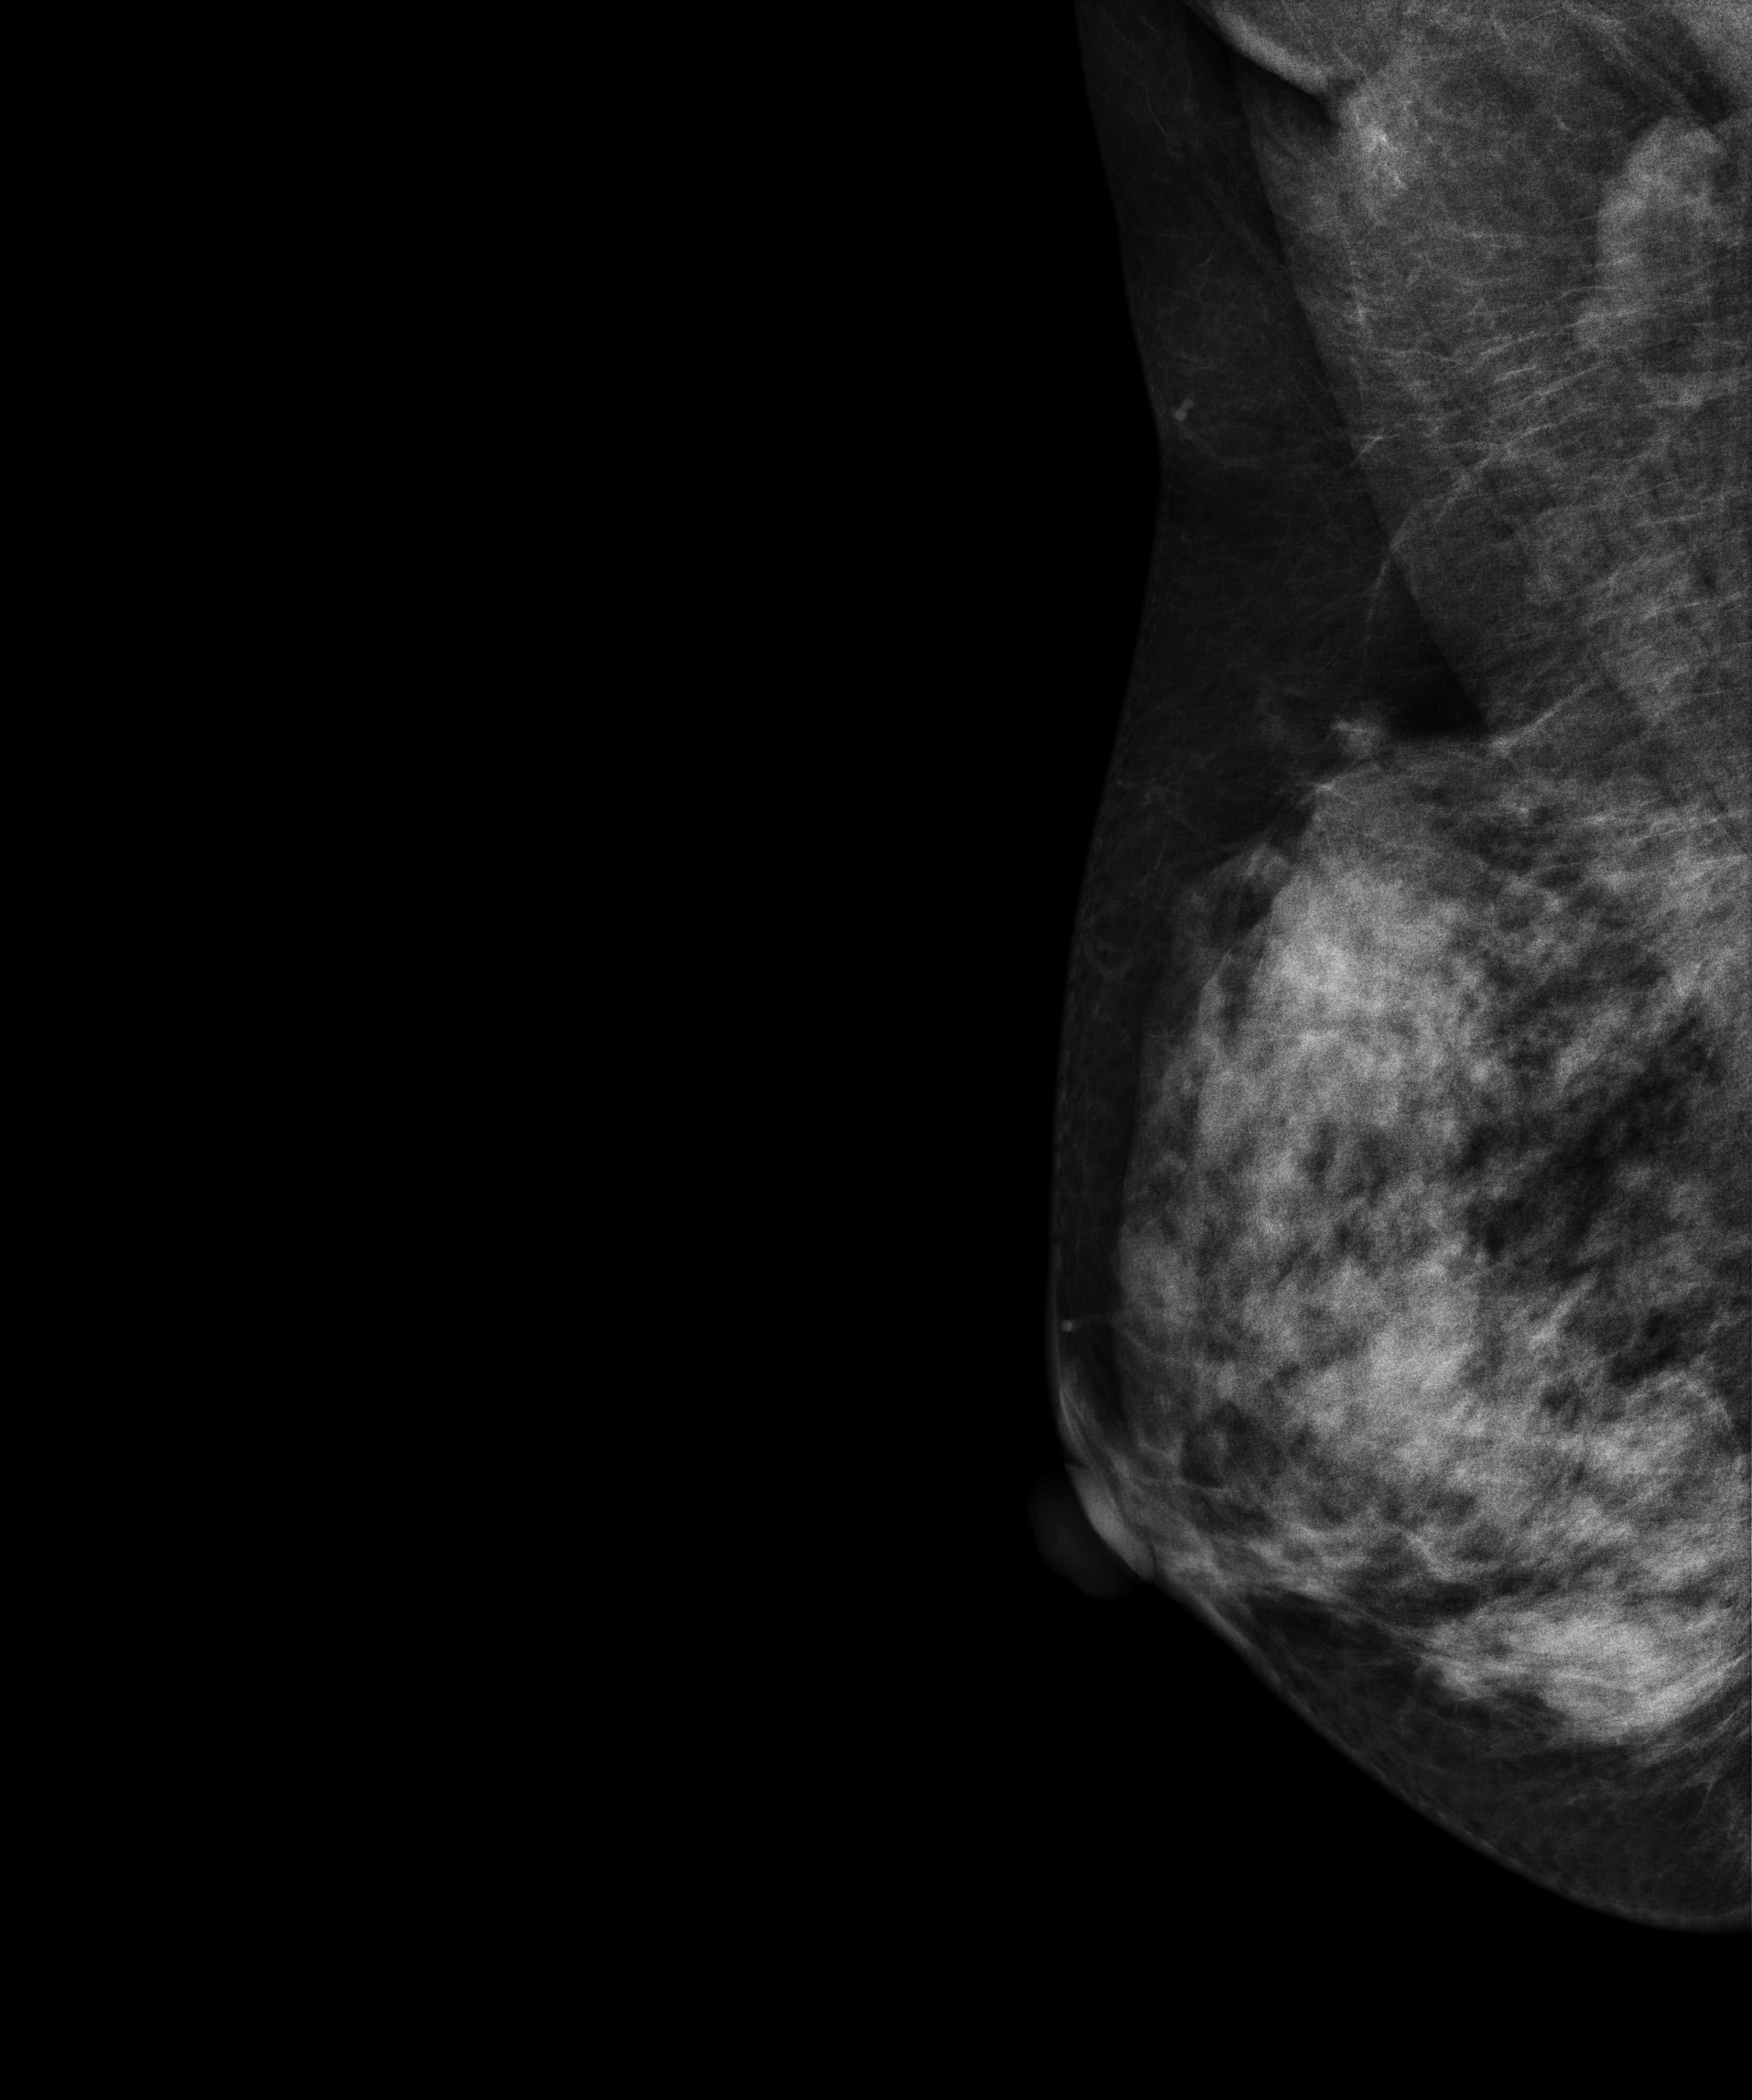
Right-breast mammogram, medio-lateral oblique. 48 y/o patient.
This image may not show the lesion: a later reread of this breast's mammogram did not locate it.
This breast has a mass and calcifications, histologically confirmed benign.